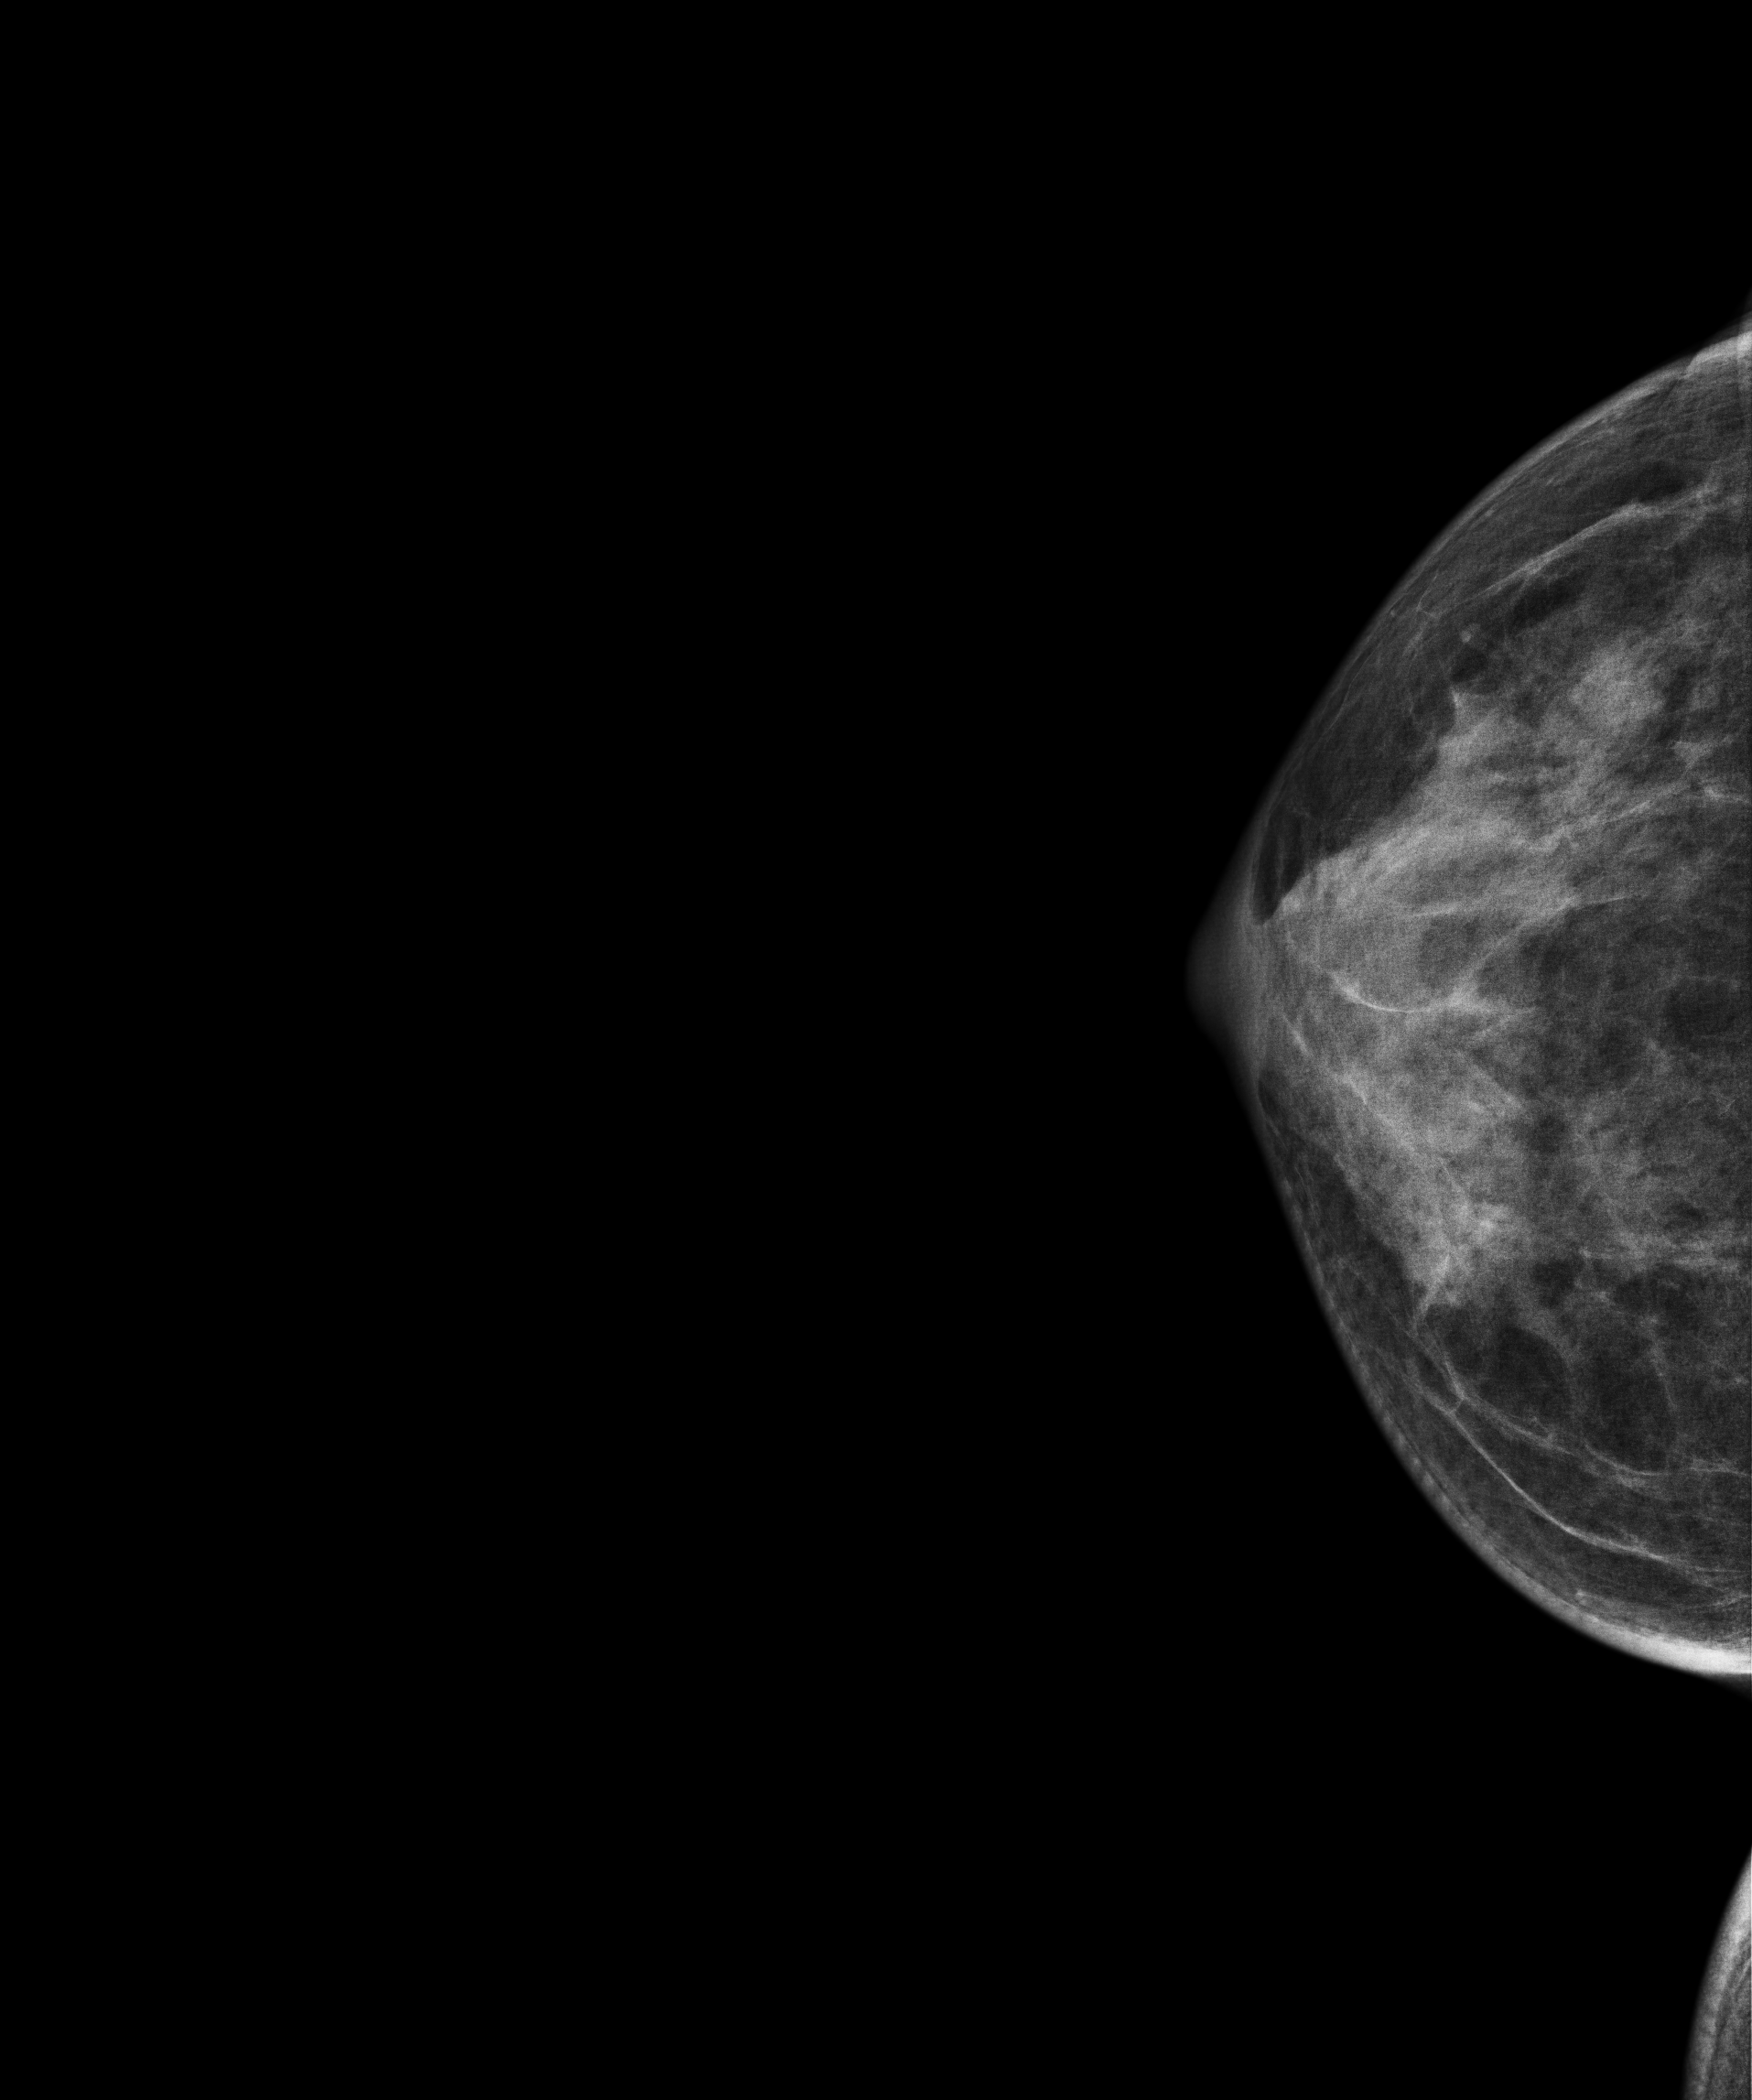
Mammogram — right CC. 43-year-old patient.
Contralateral breast — no documented abnormality on this side.